Medio-lateral oblique mammogram of the left breast. Patient age 51.
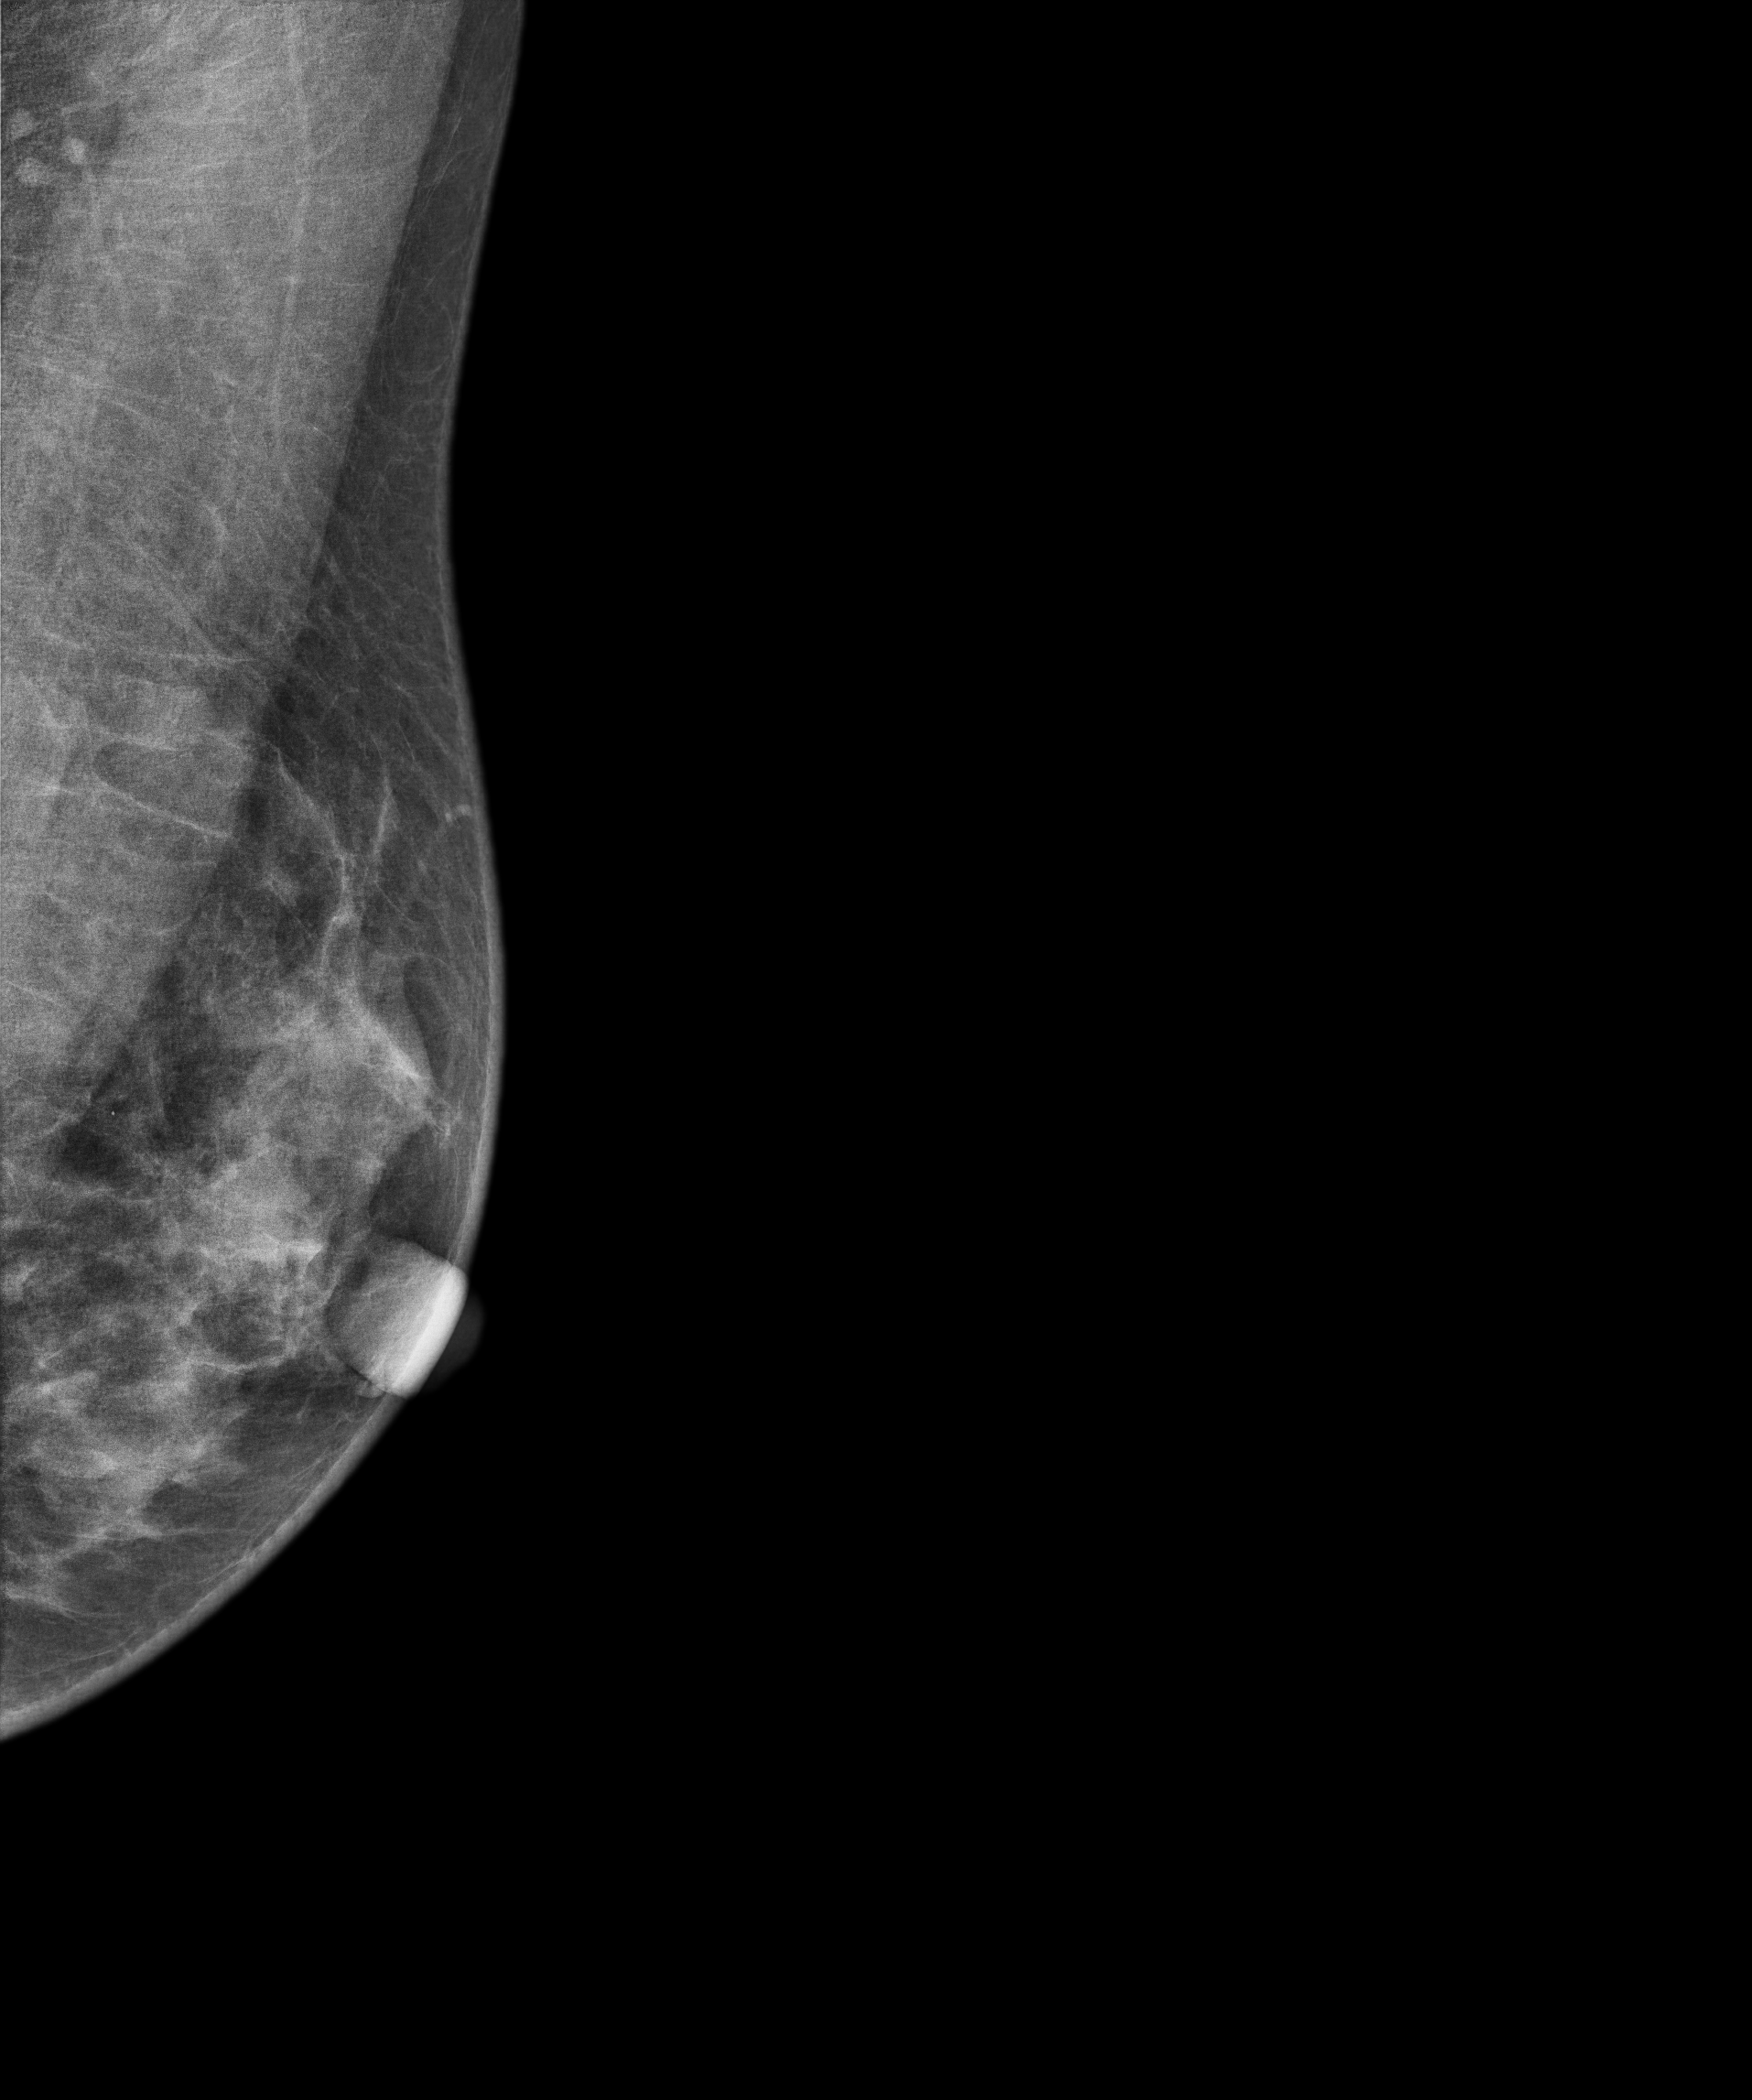
Contralateral breast — no documented abnormality on this side.